Mammogram, left breast, MLO view. 46-year-old patient.
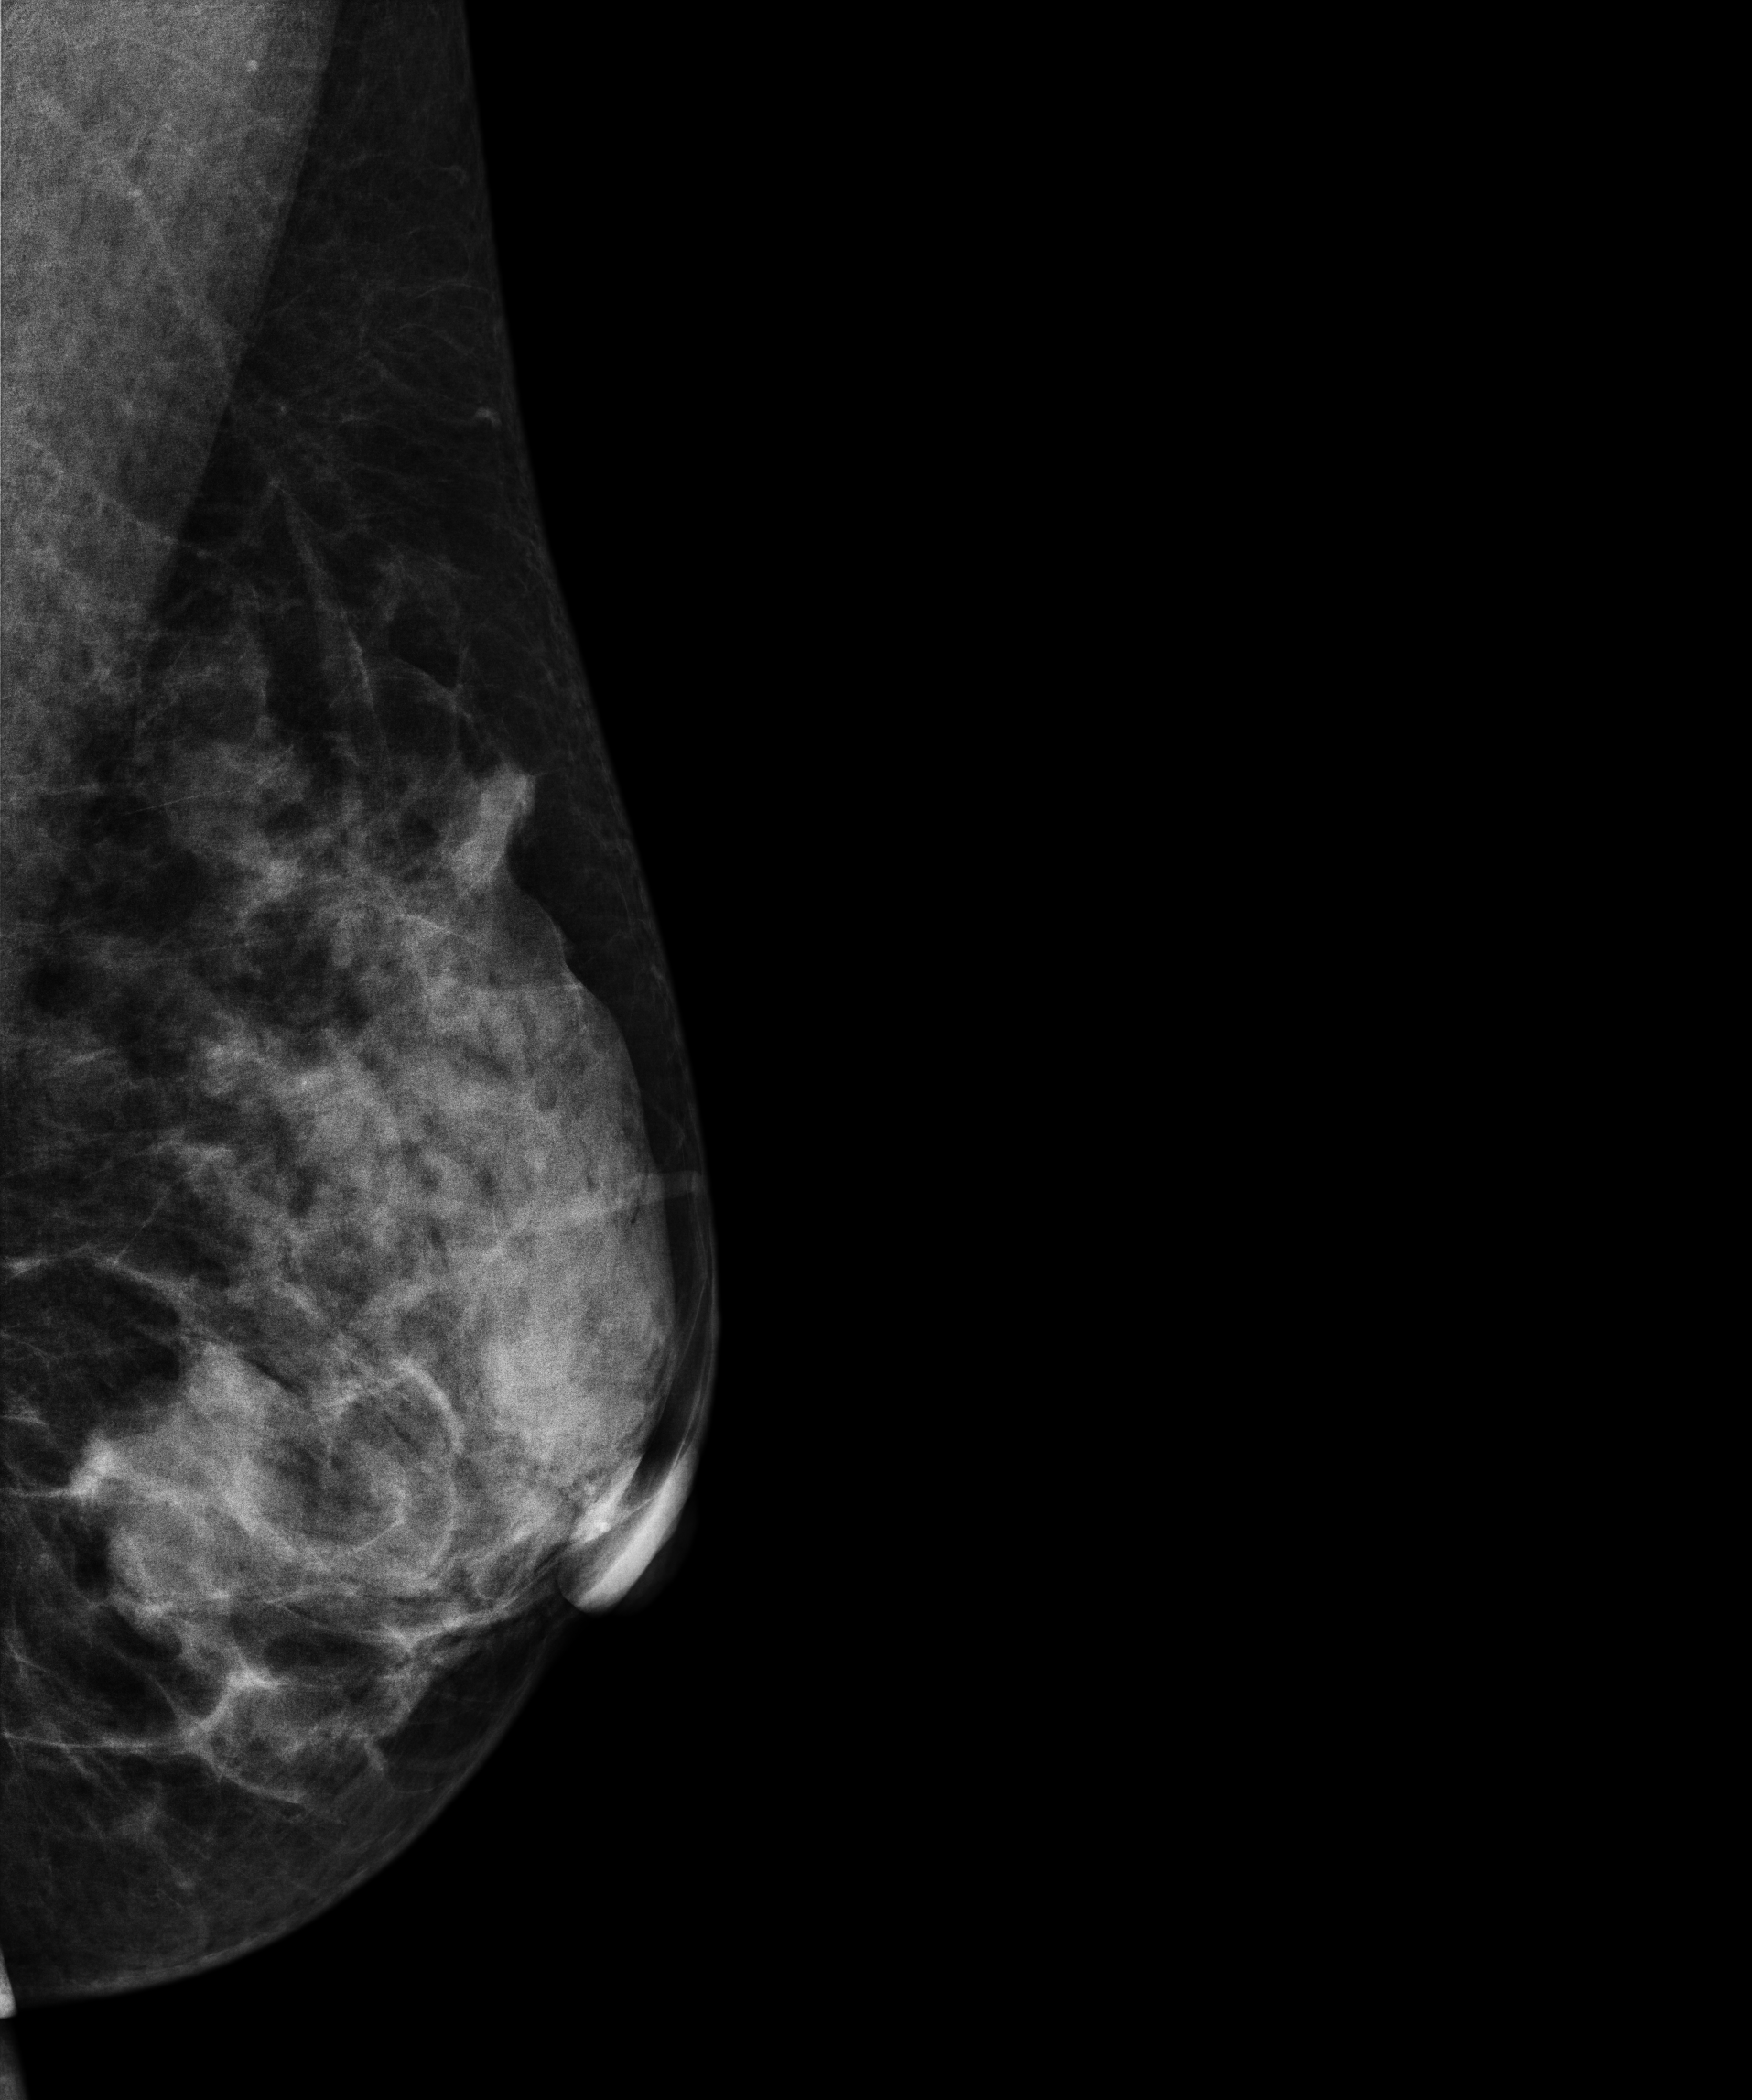
This breast has a mass, pathology-confirmed malignant.